Cranio-caudal mammogram of the right breast. 39 y/o patient.
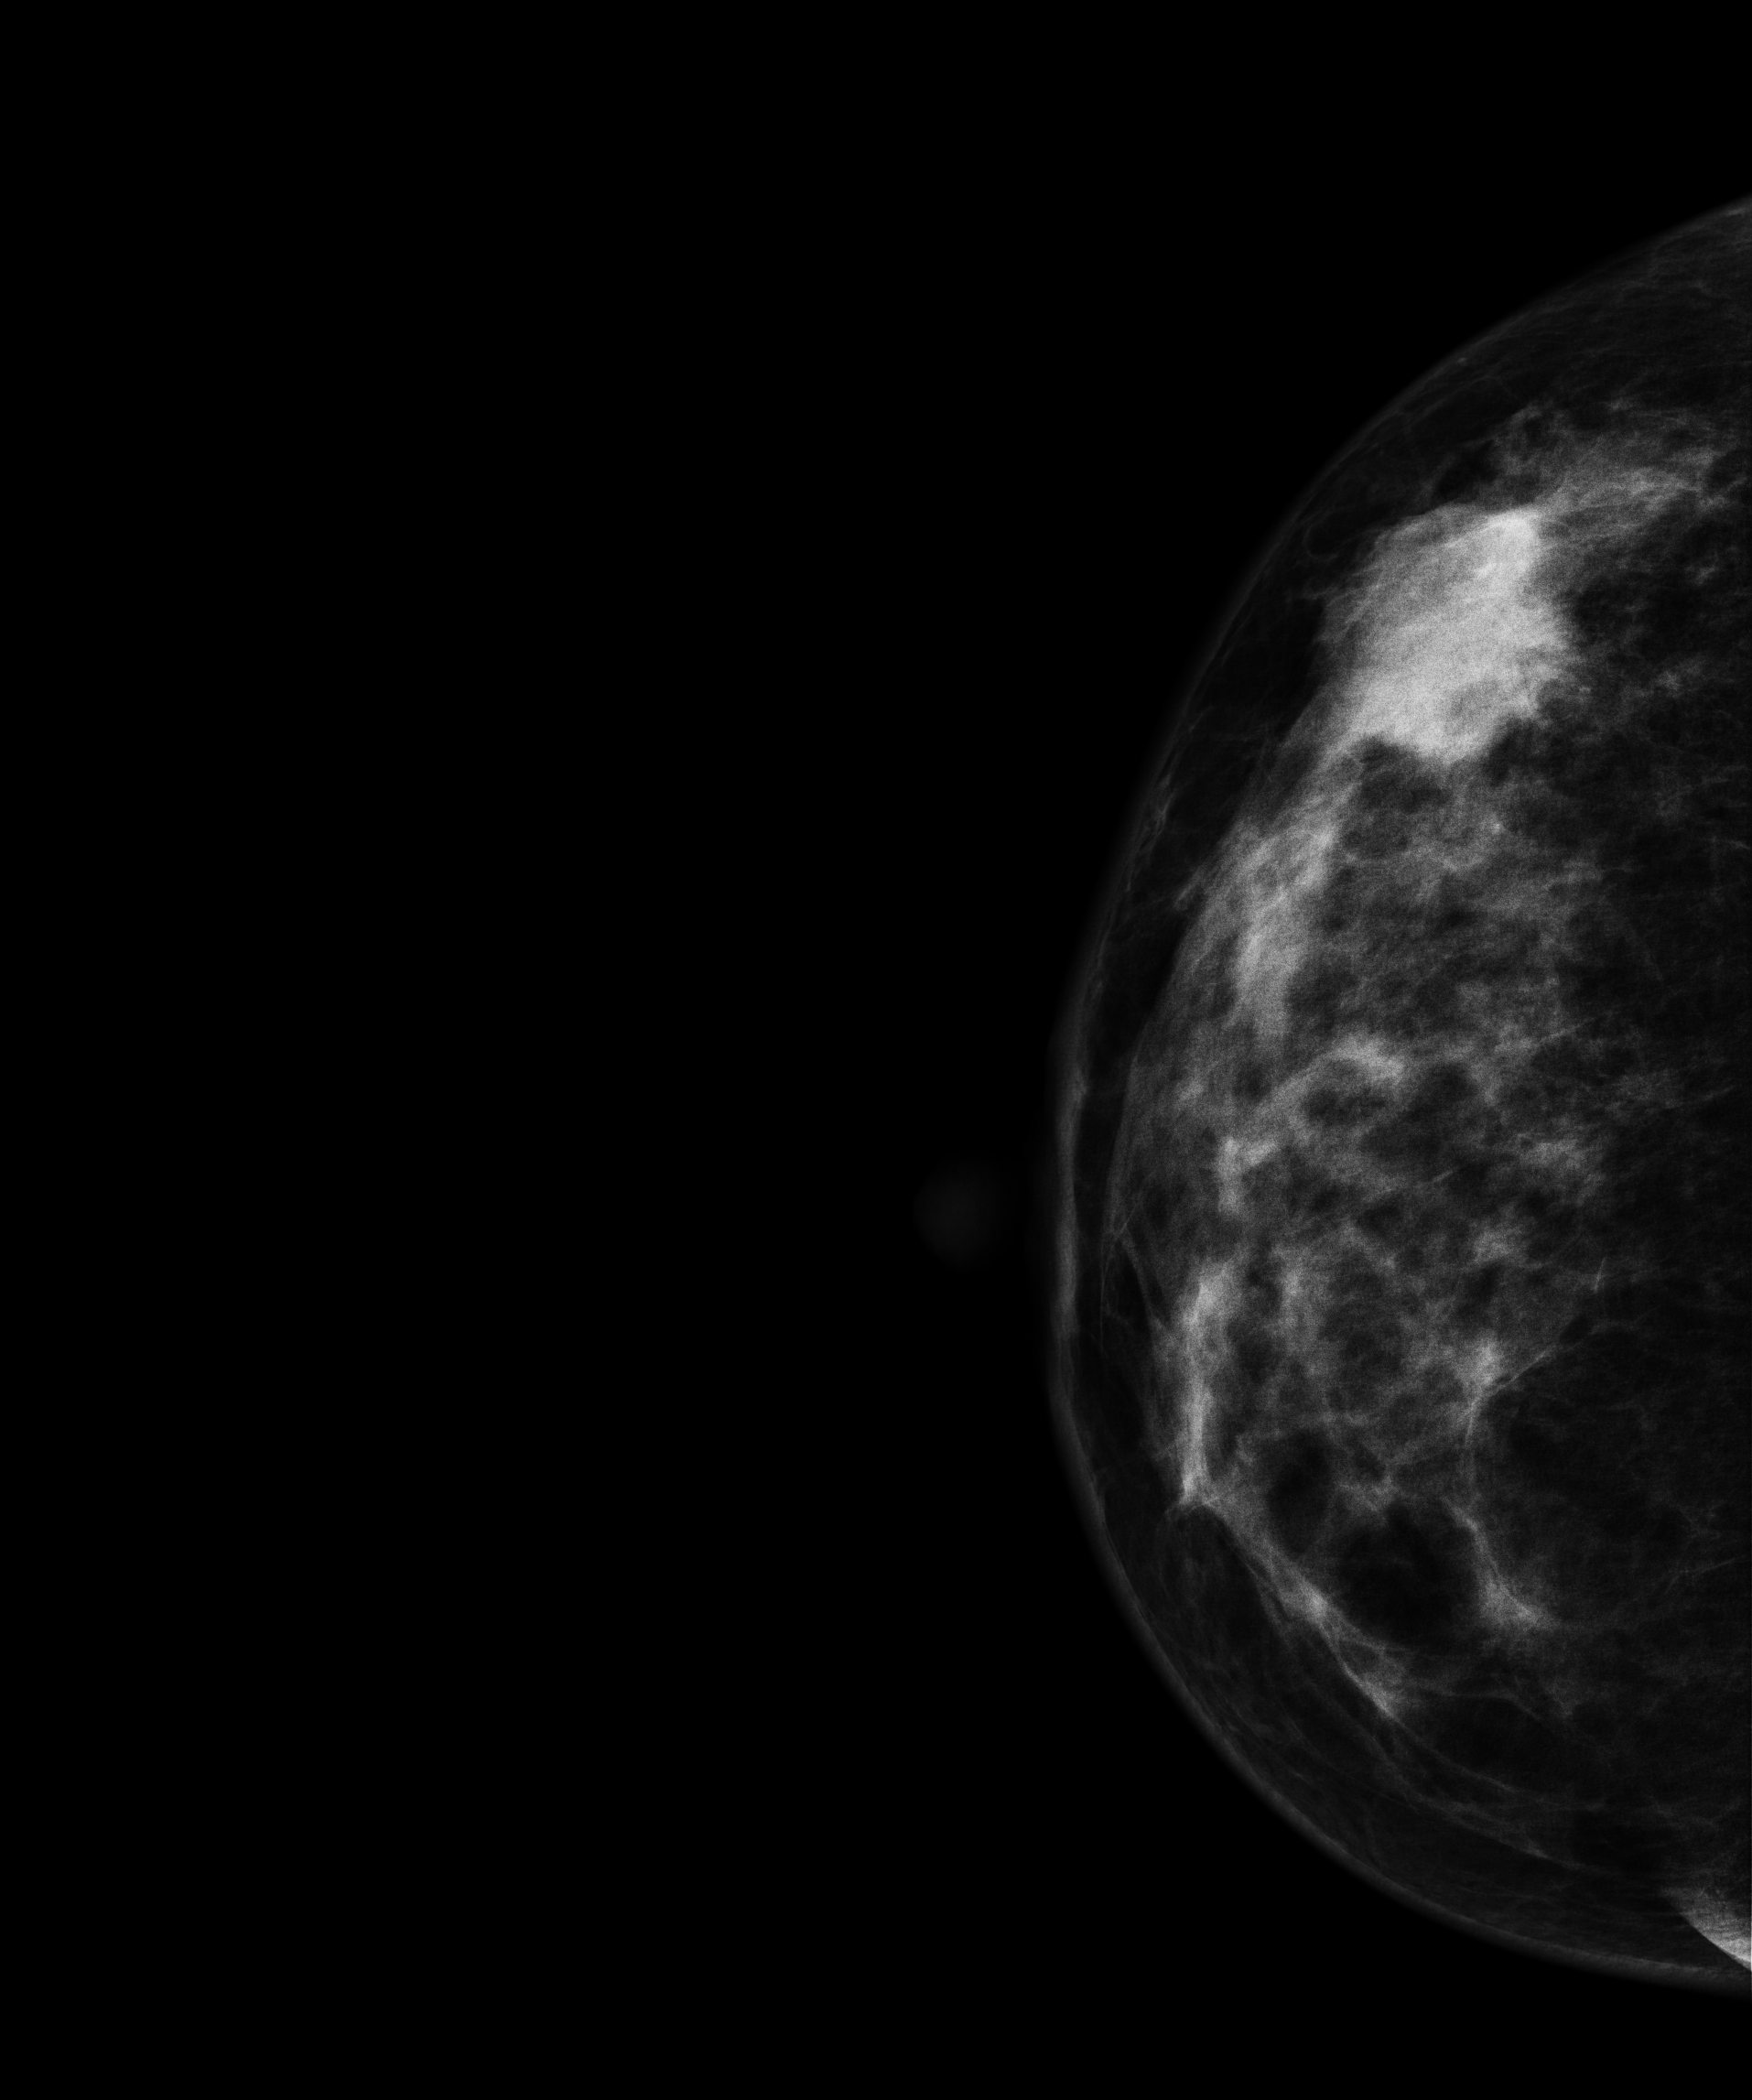
This breast has a mass, pathology-confirmed malignant.